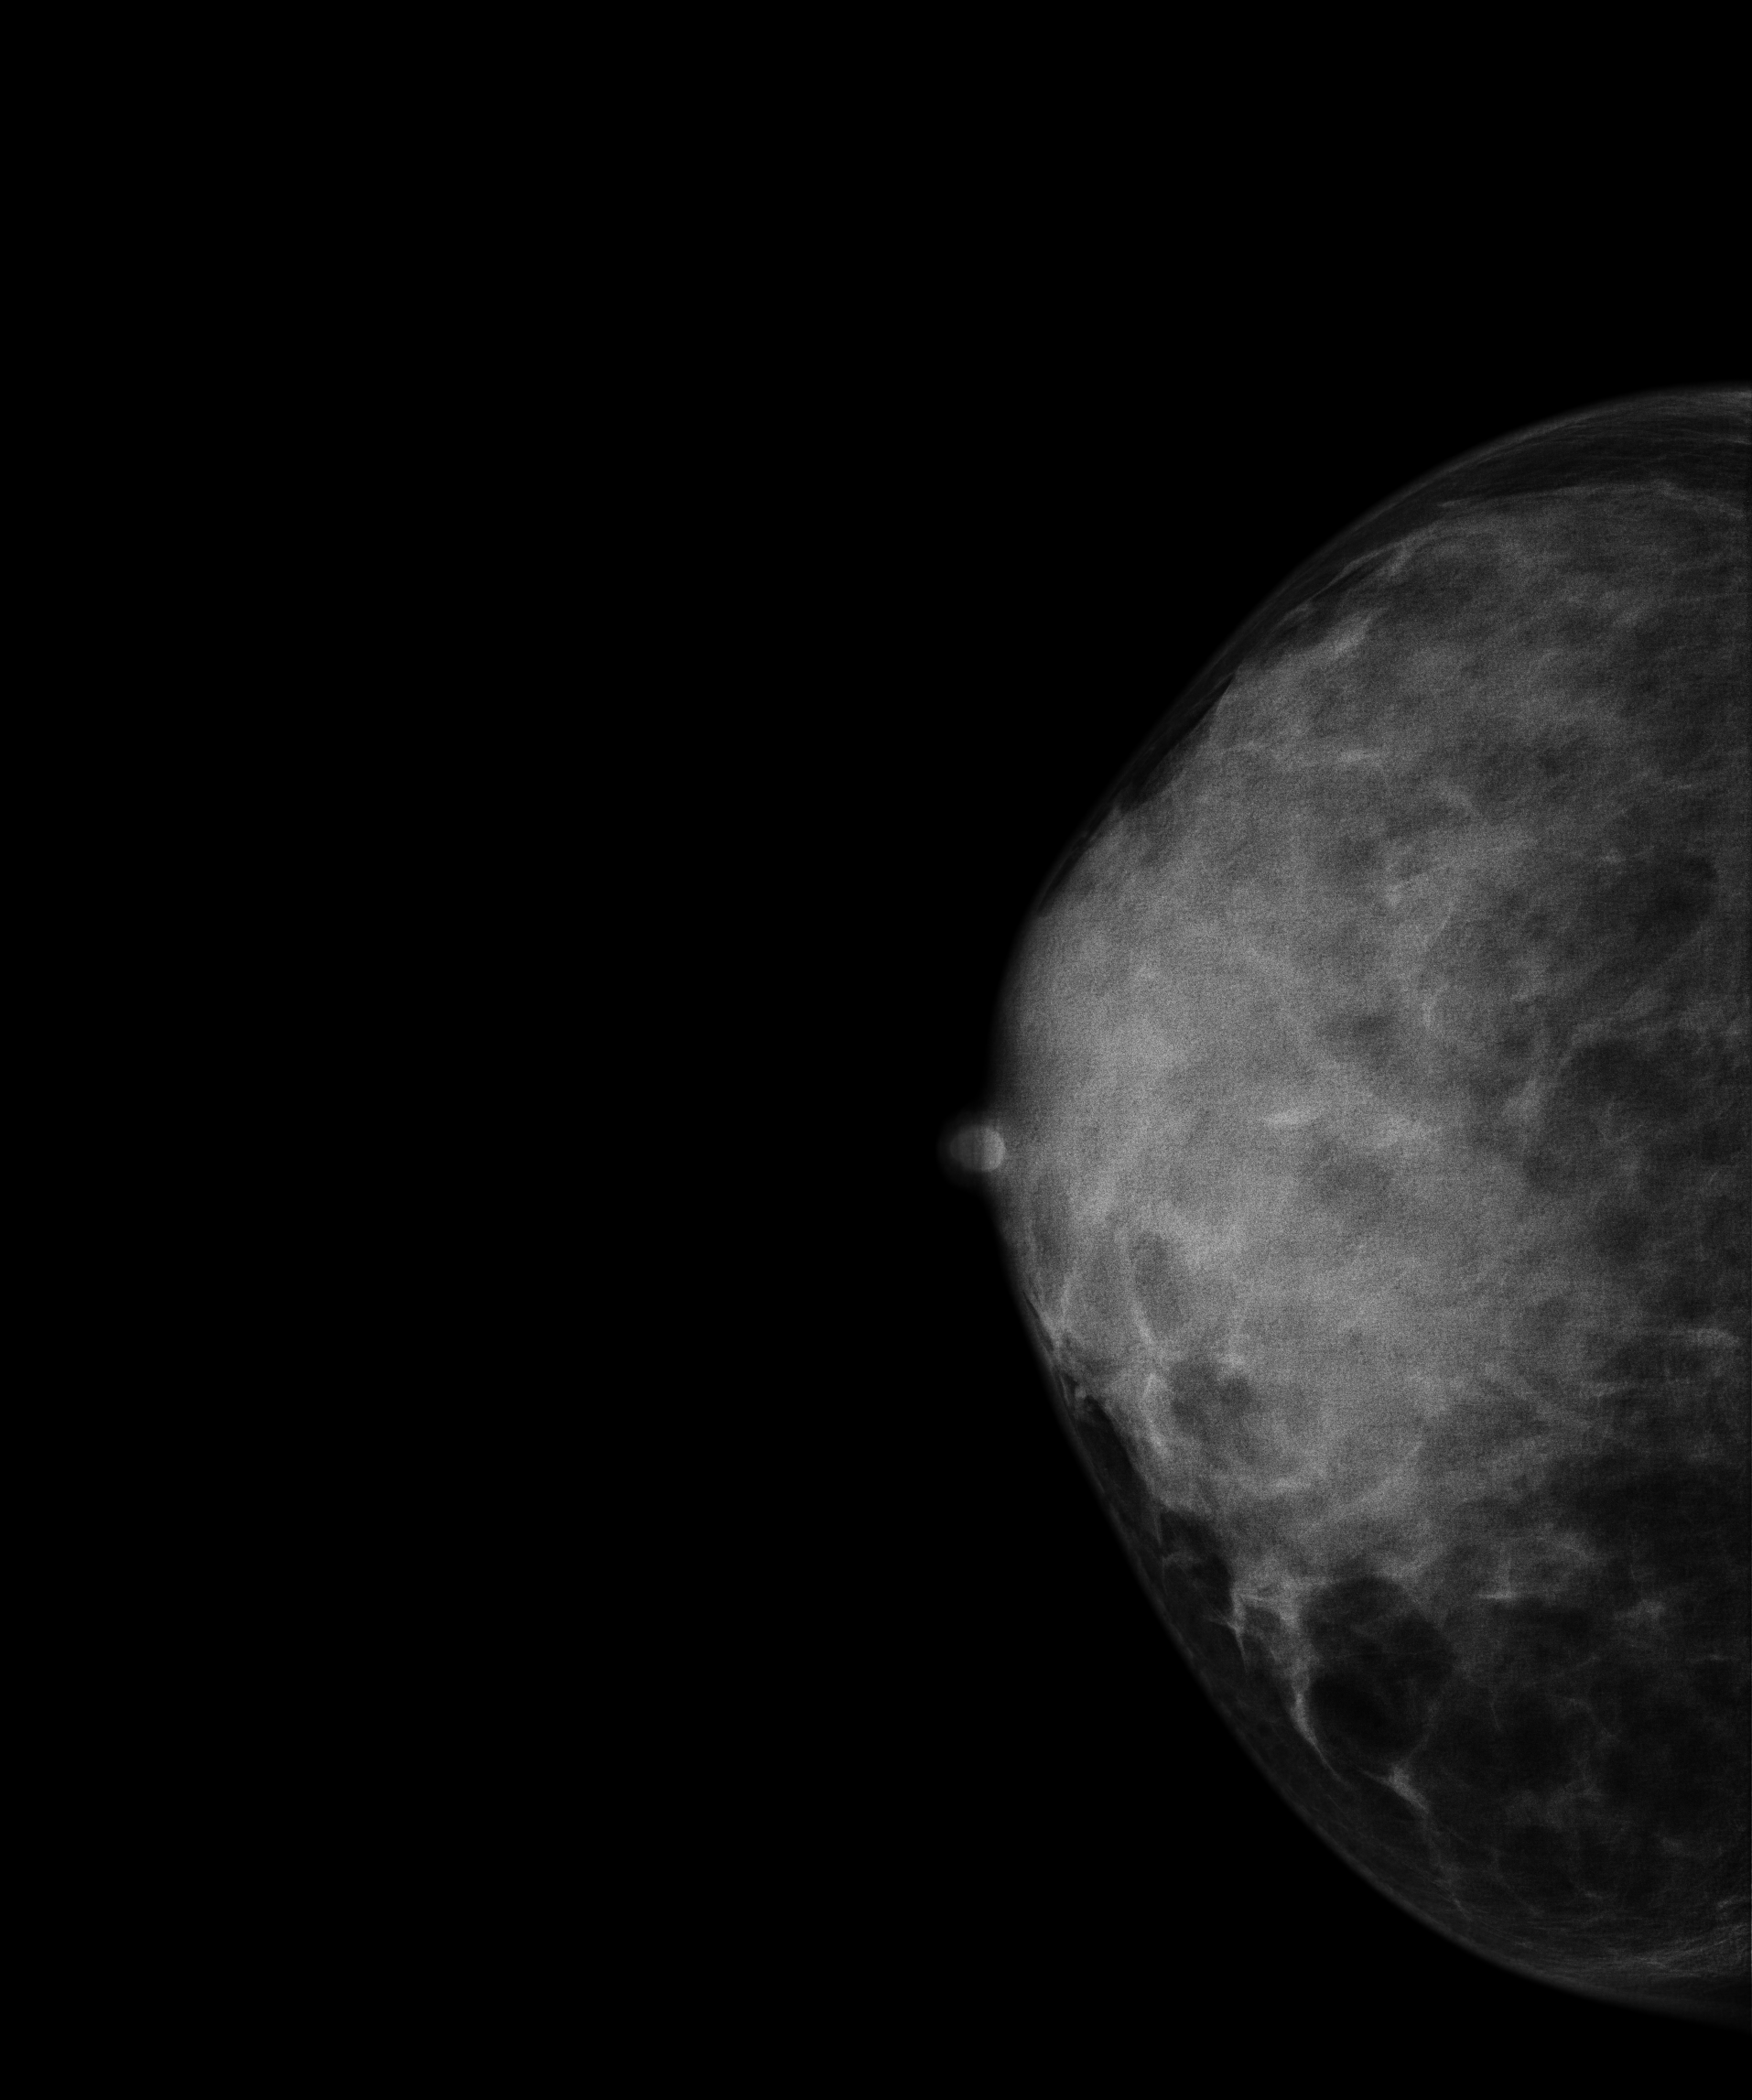
Digital mammography. Right breast, cranio-caudal projection. Patient age 30.
Contralateral breast — no documented abnormality on this side.